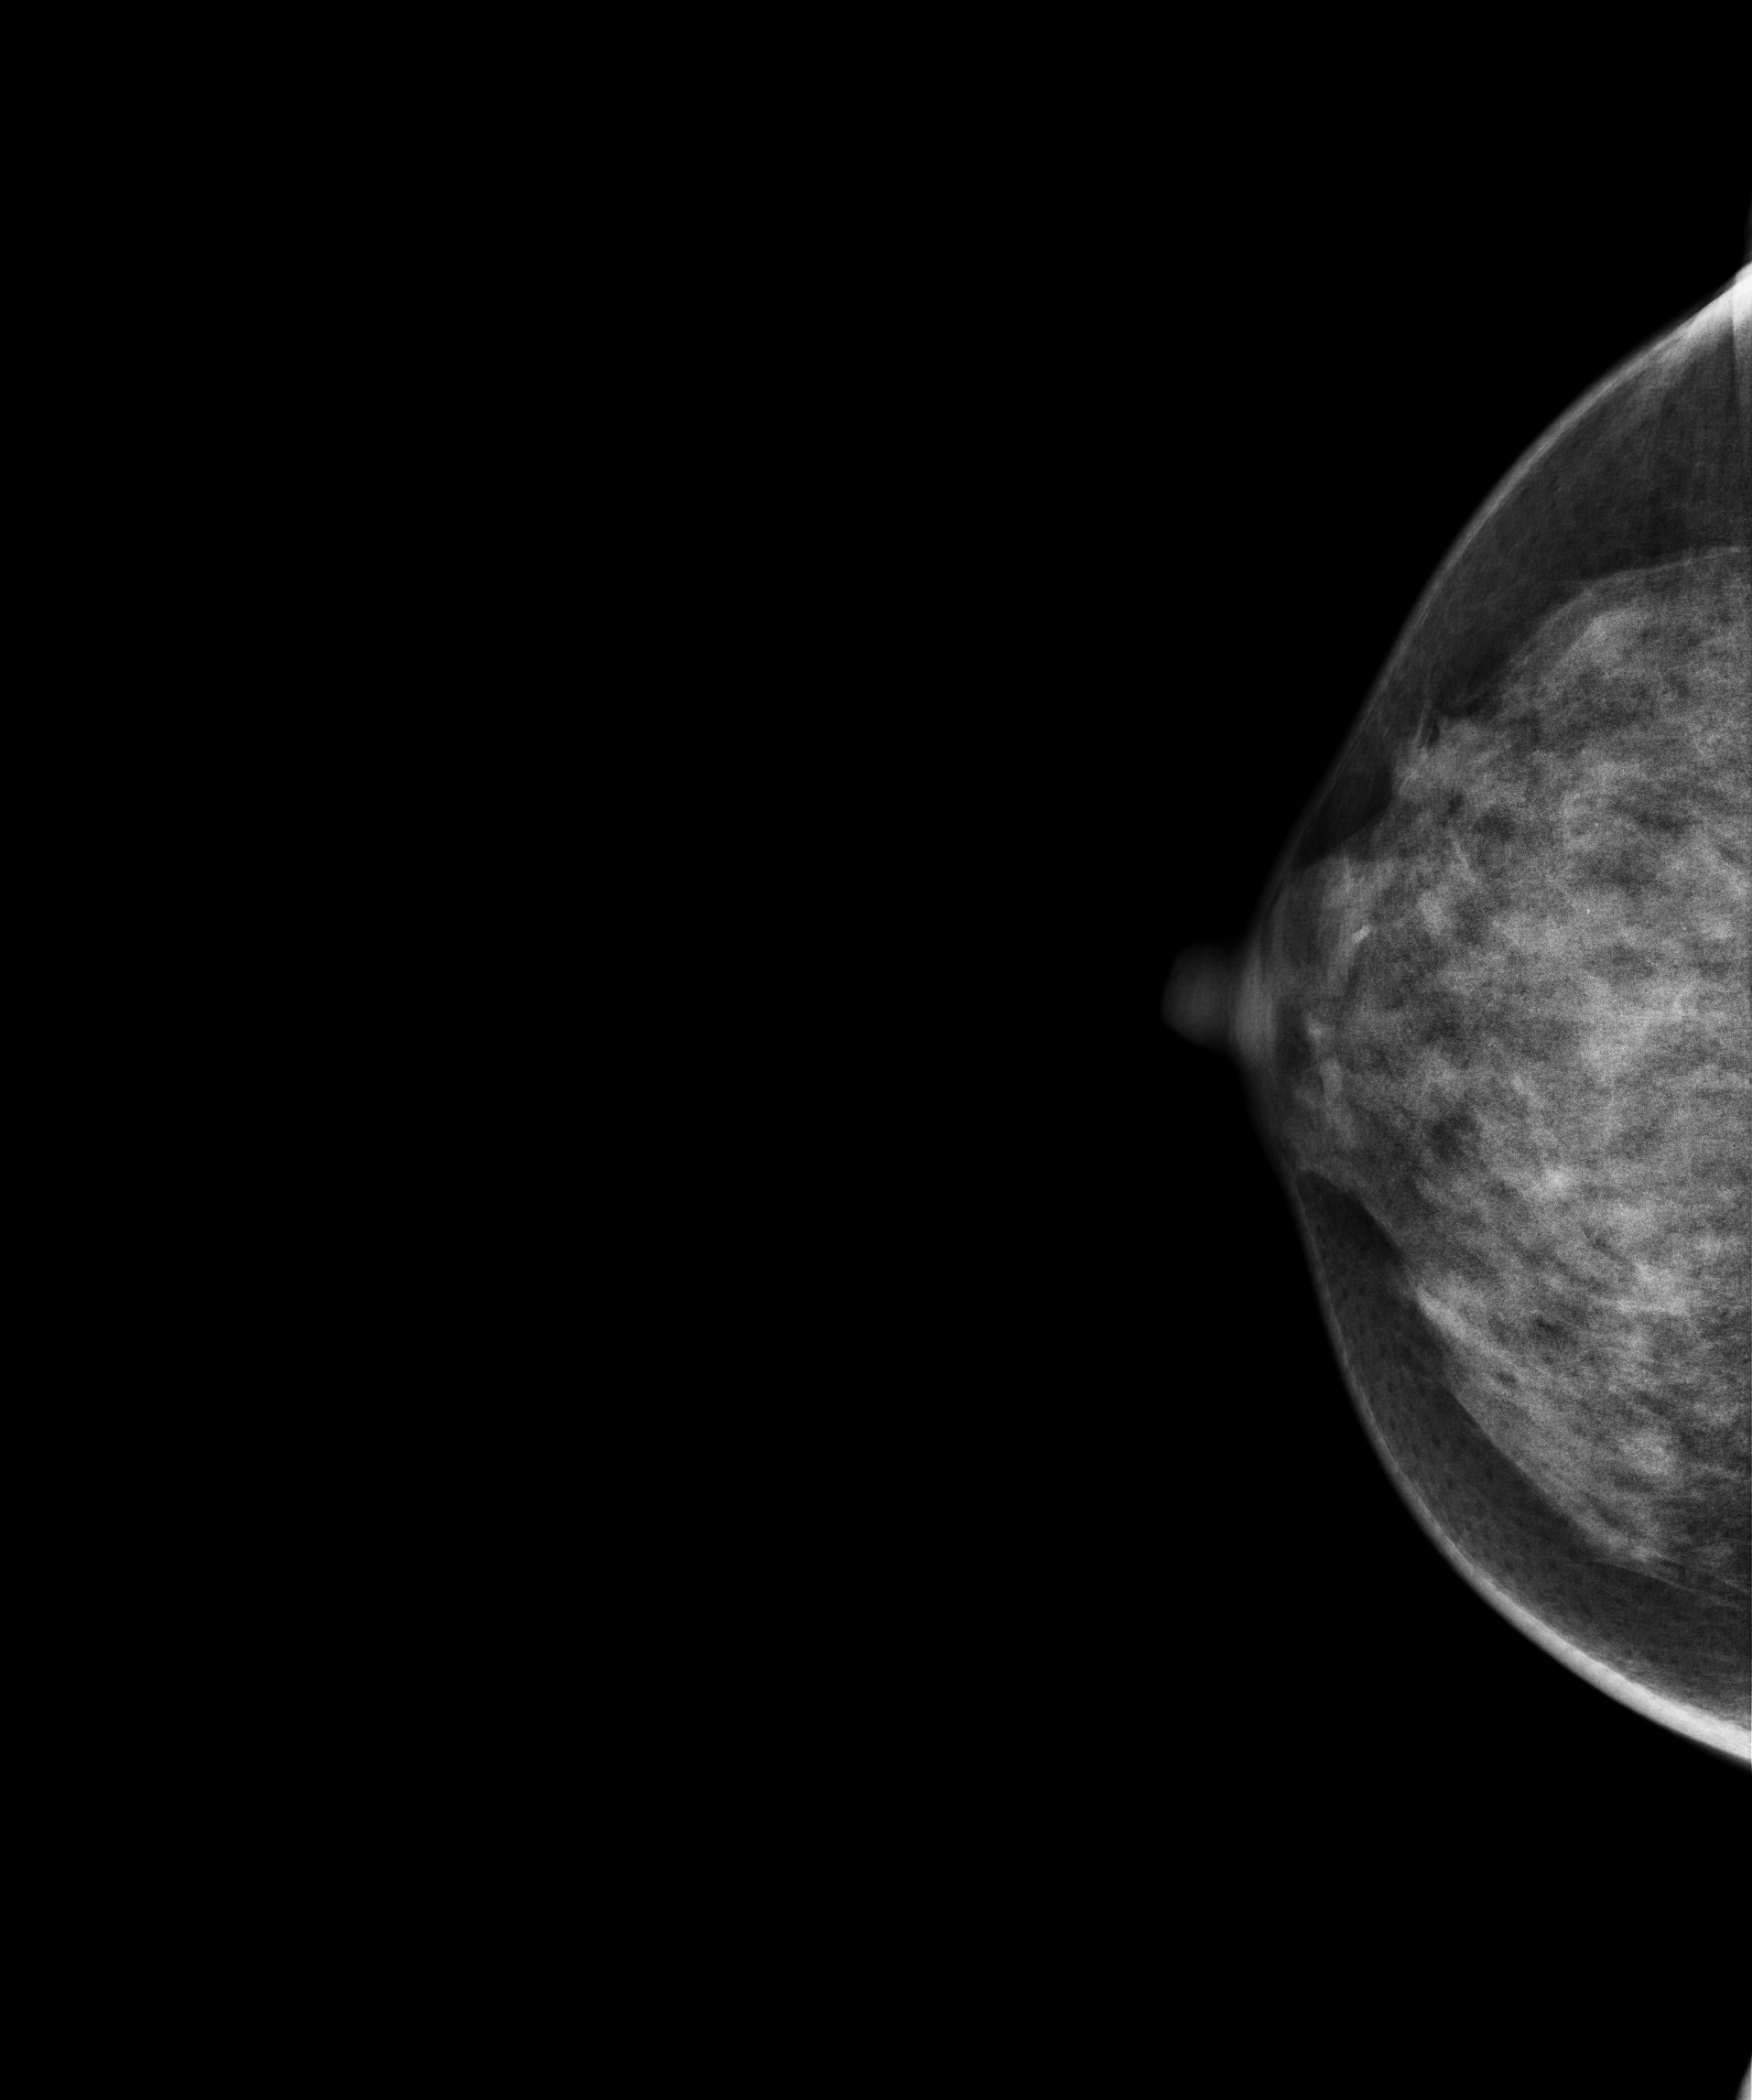
Mammogram, right breast, CC view. Patient age 37.
Contralateral breast — no documented abnormality on this side.